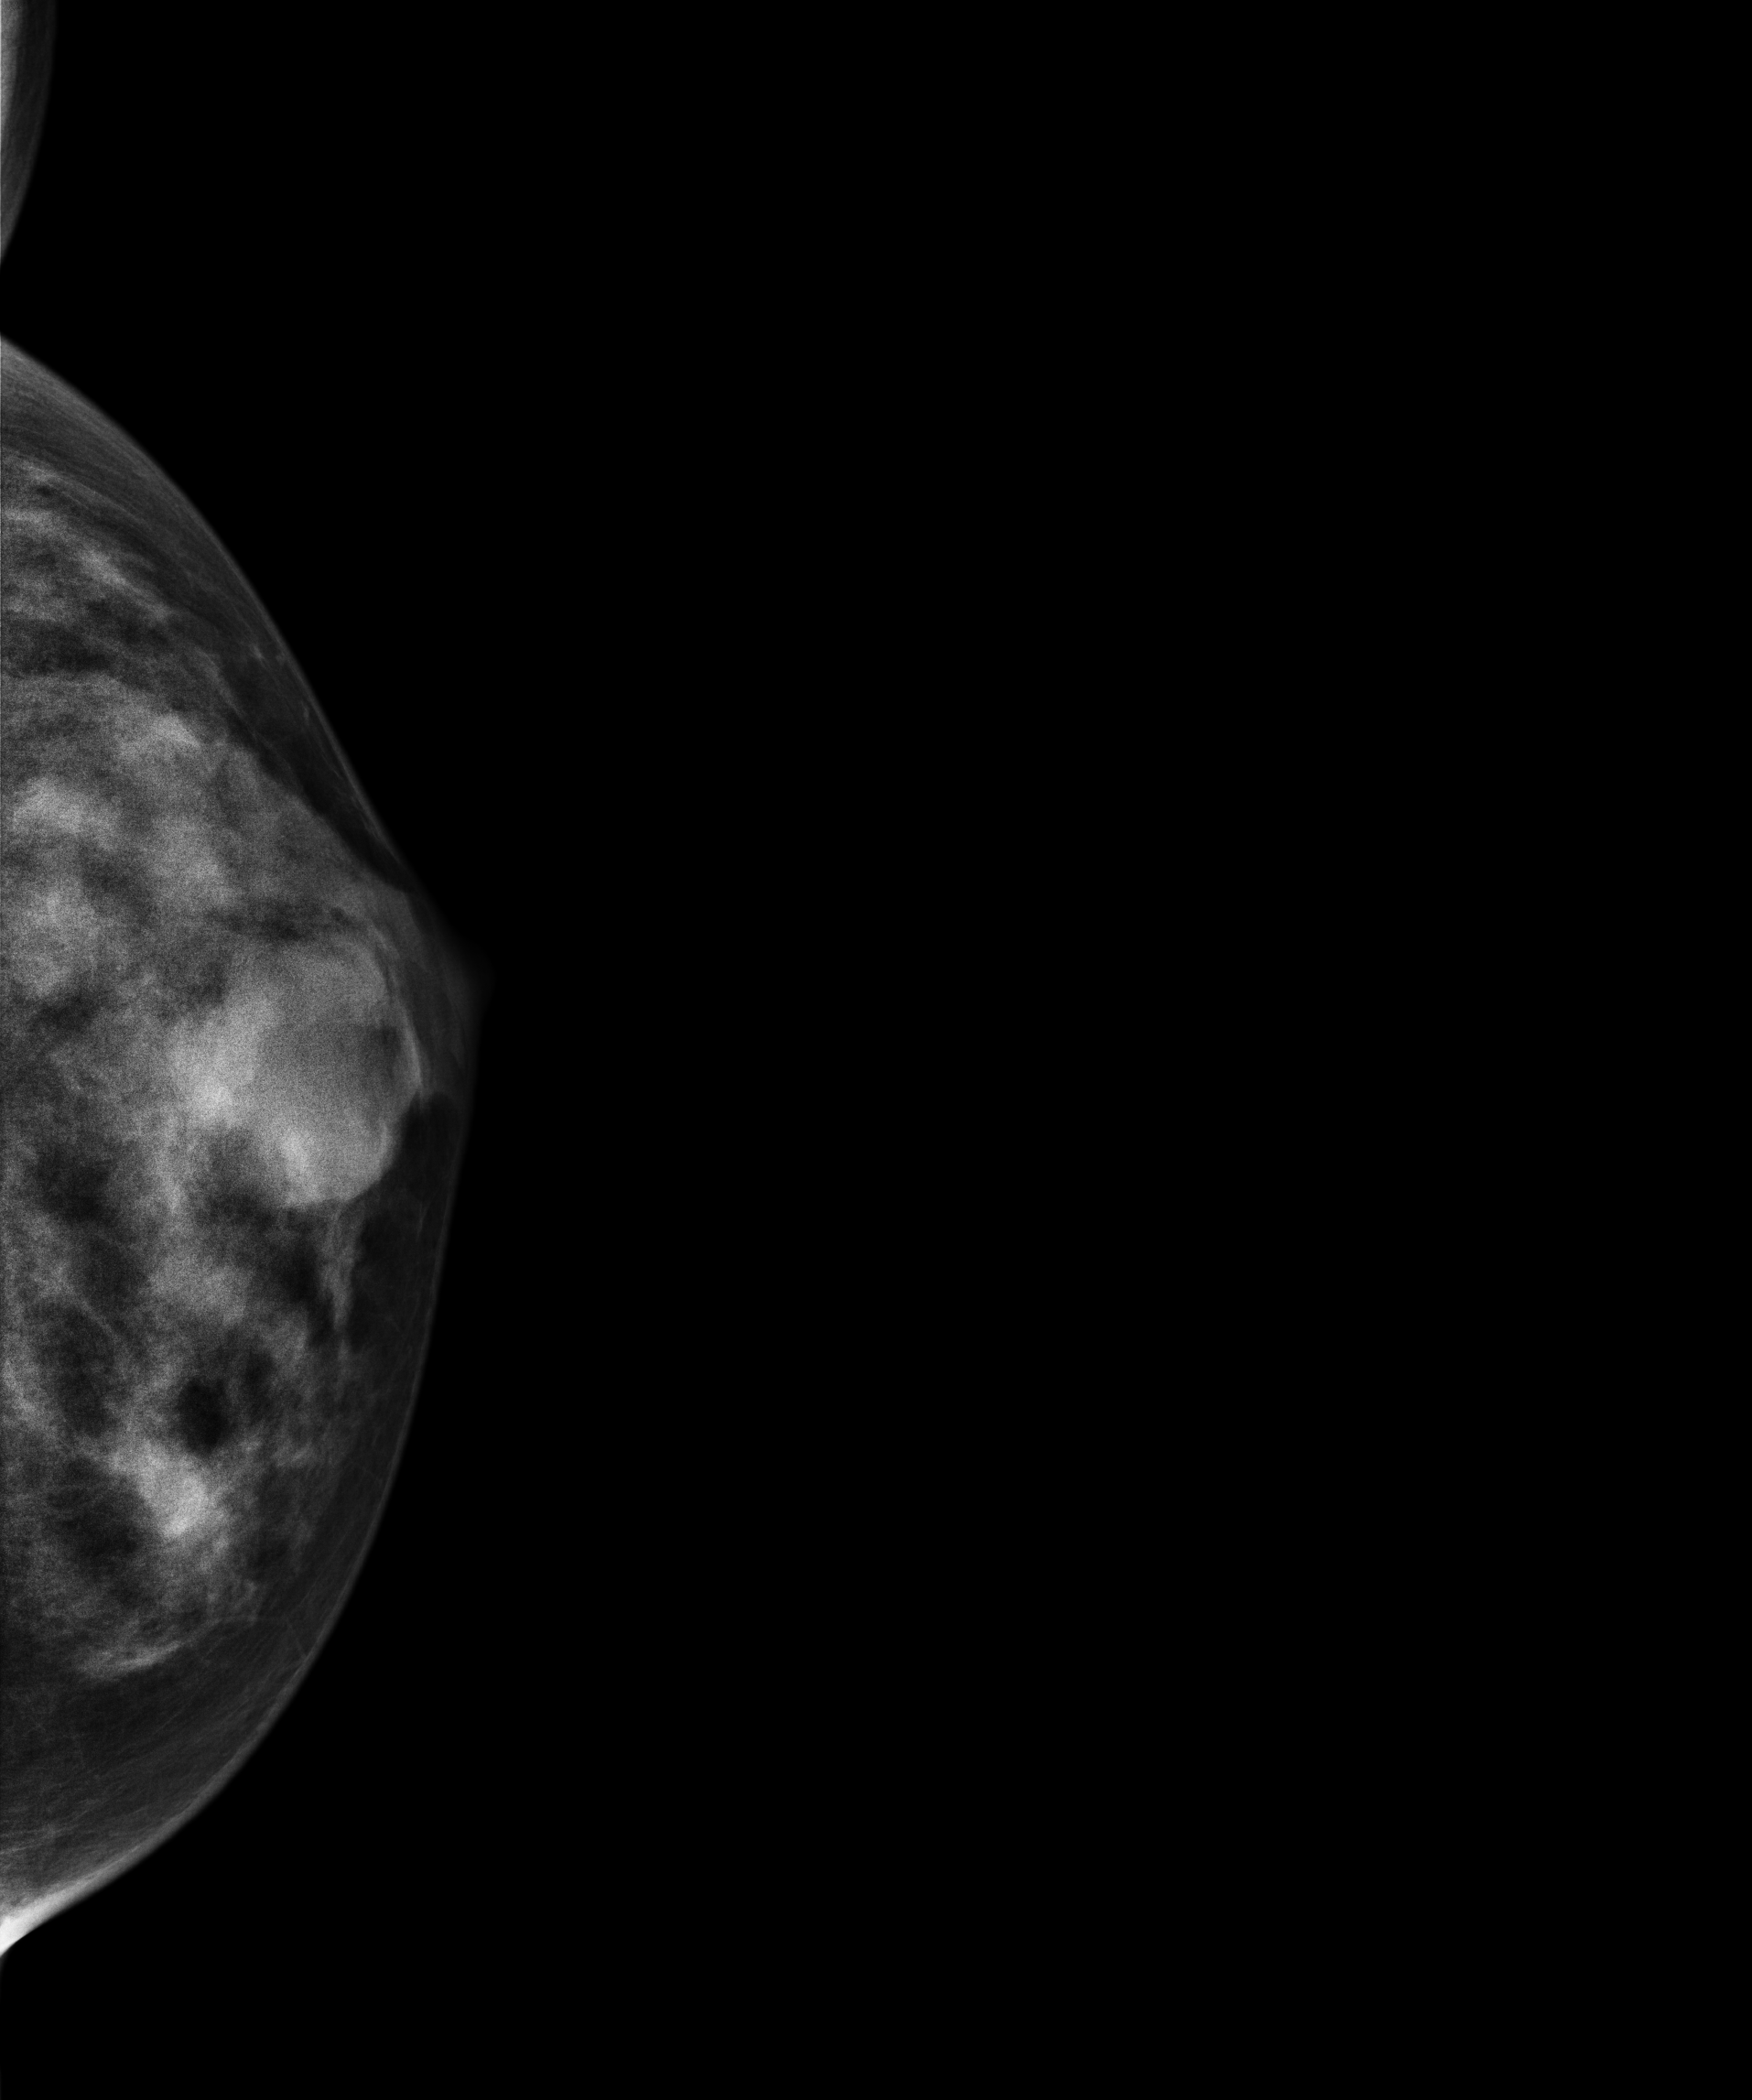
CC mammogram of the left breast. Patient age 19.
This breast has a mass, pathology-confirmed benign.